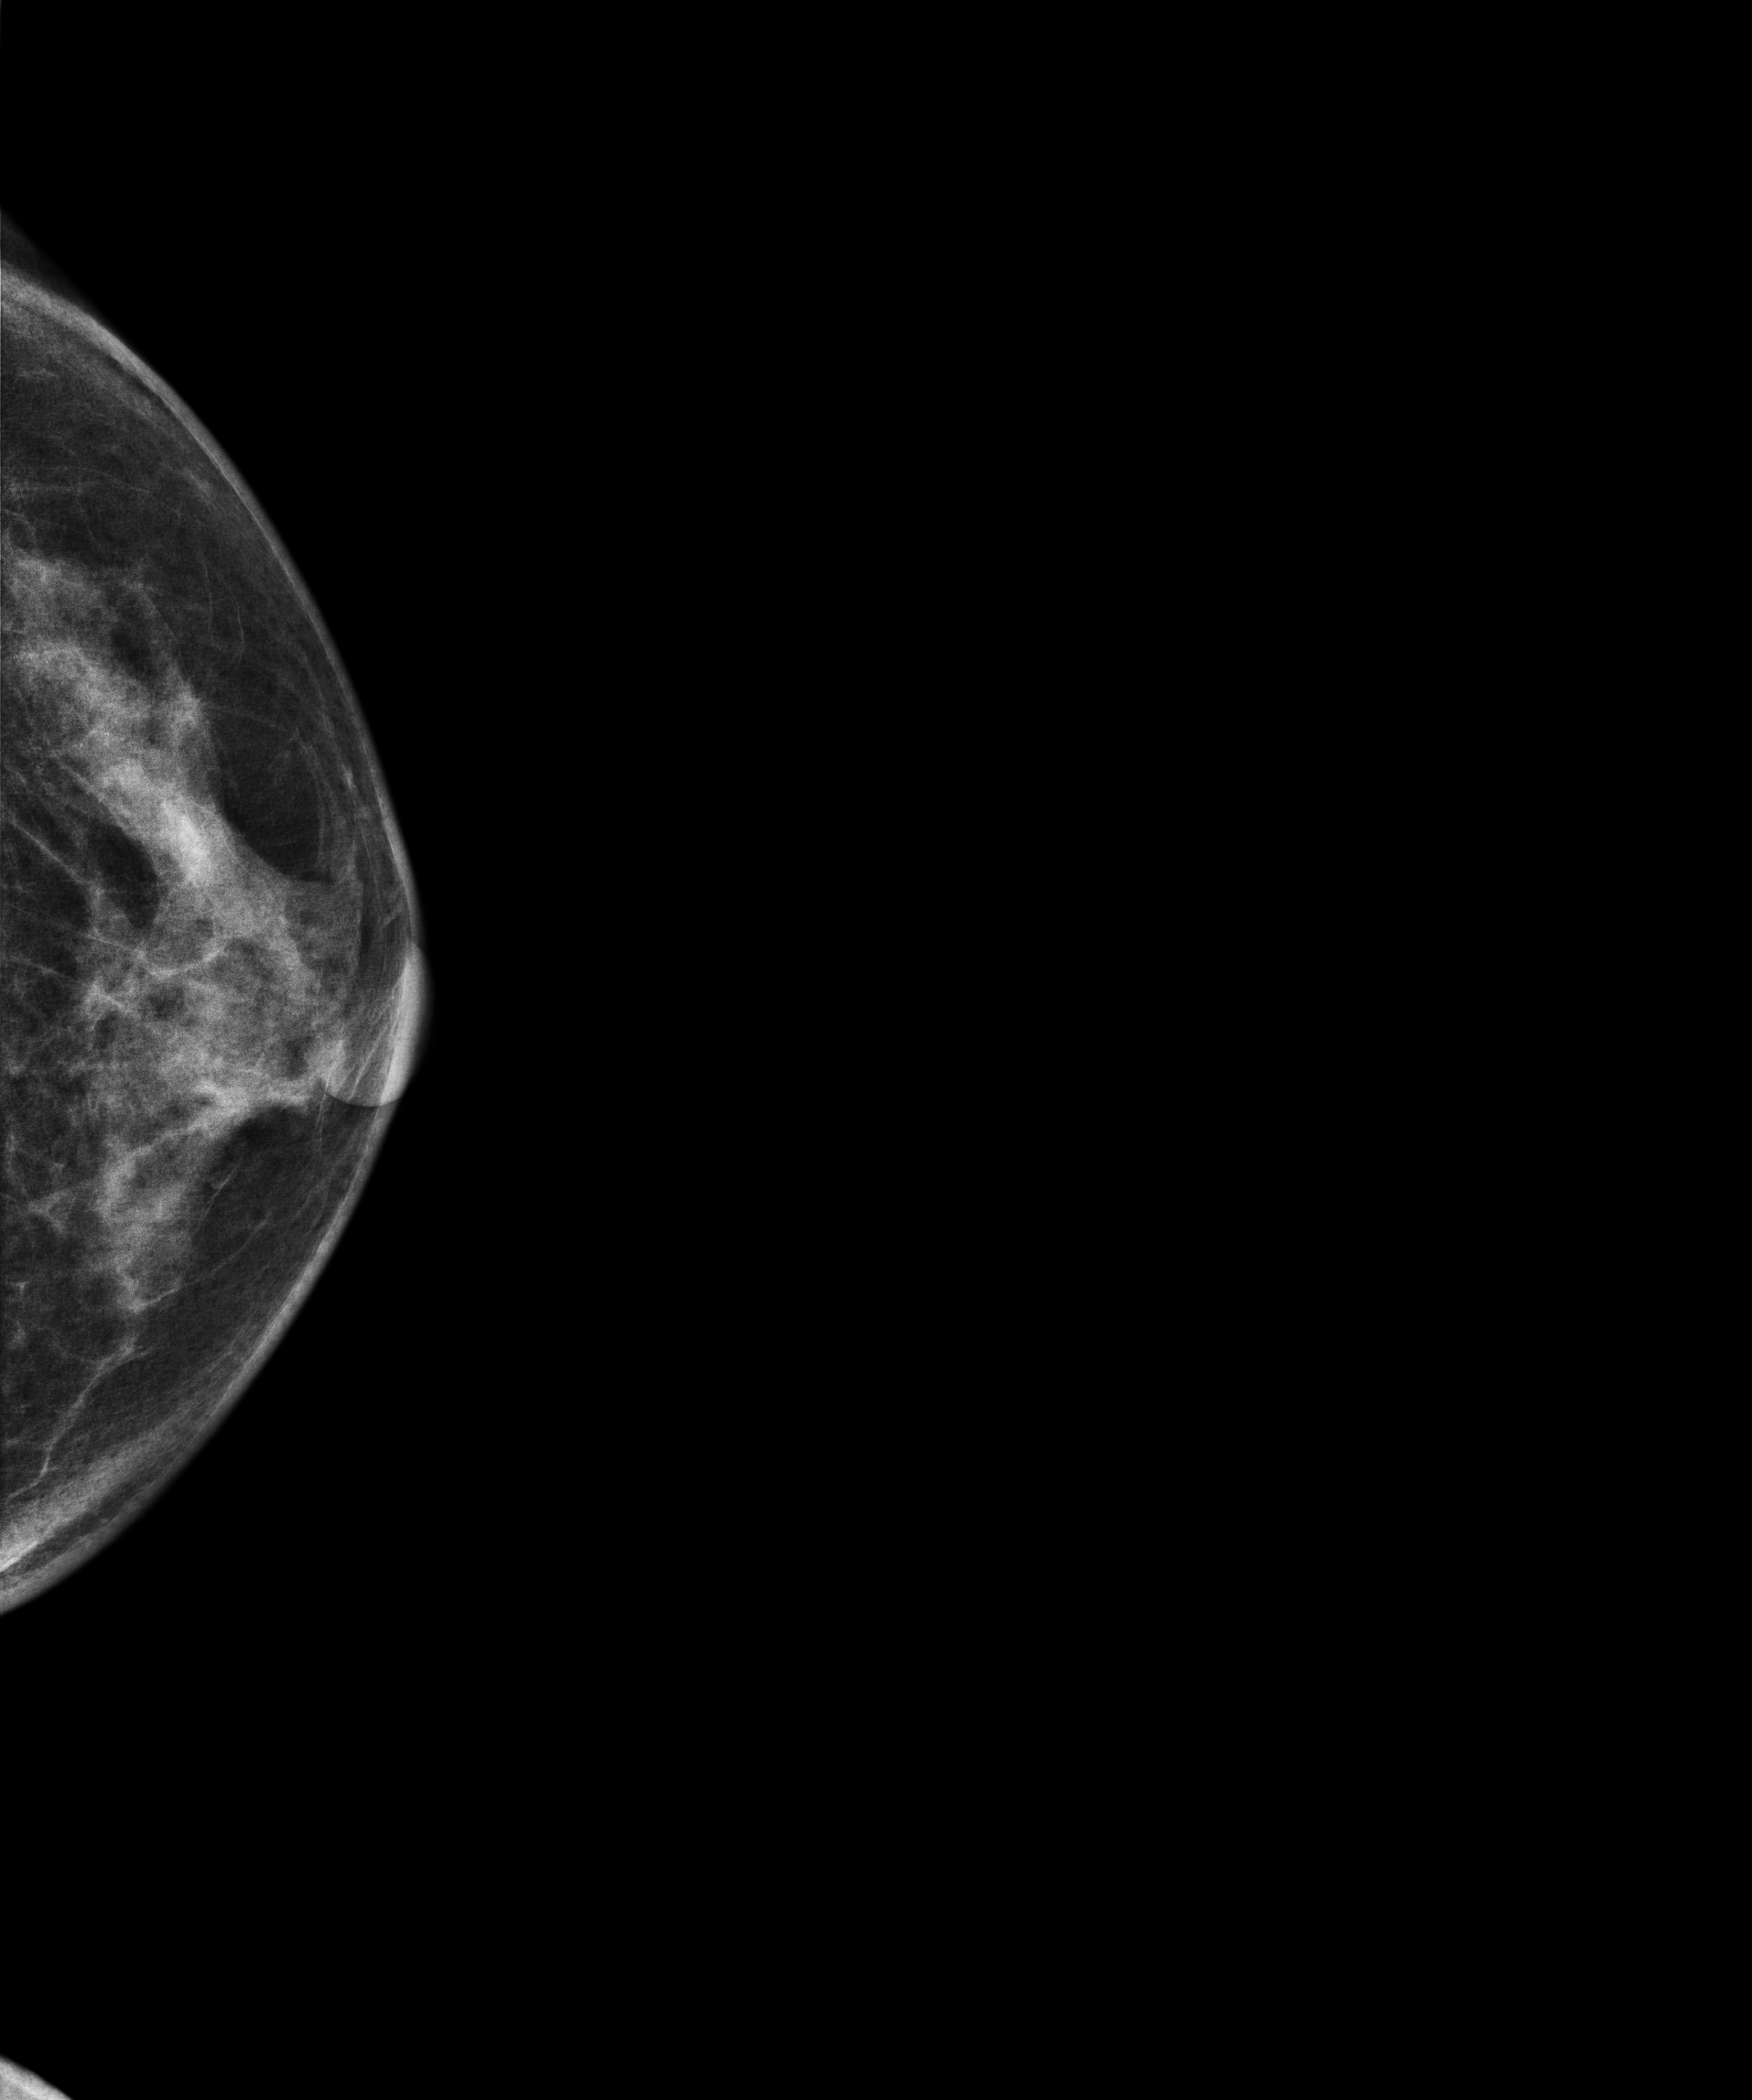
Mammogram, left breast, CC view. 51-year-old patient.
Contralateral breast — no documented abnormality on this side.